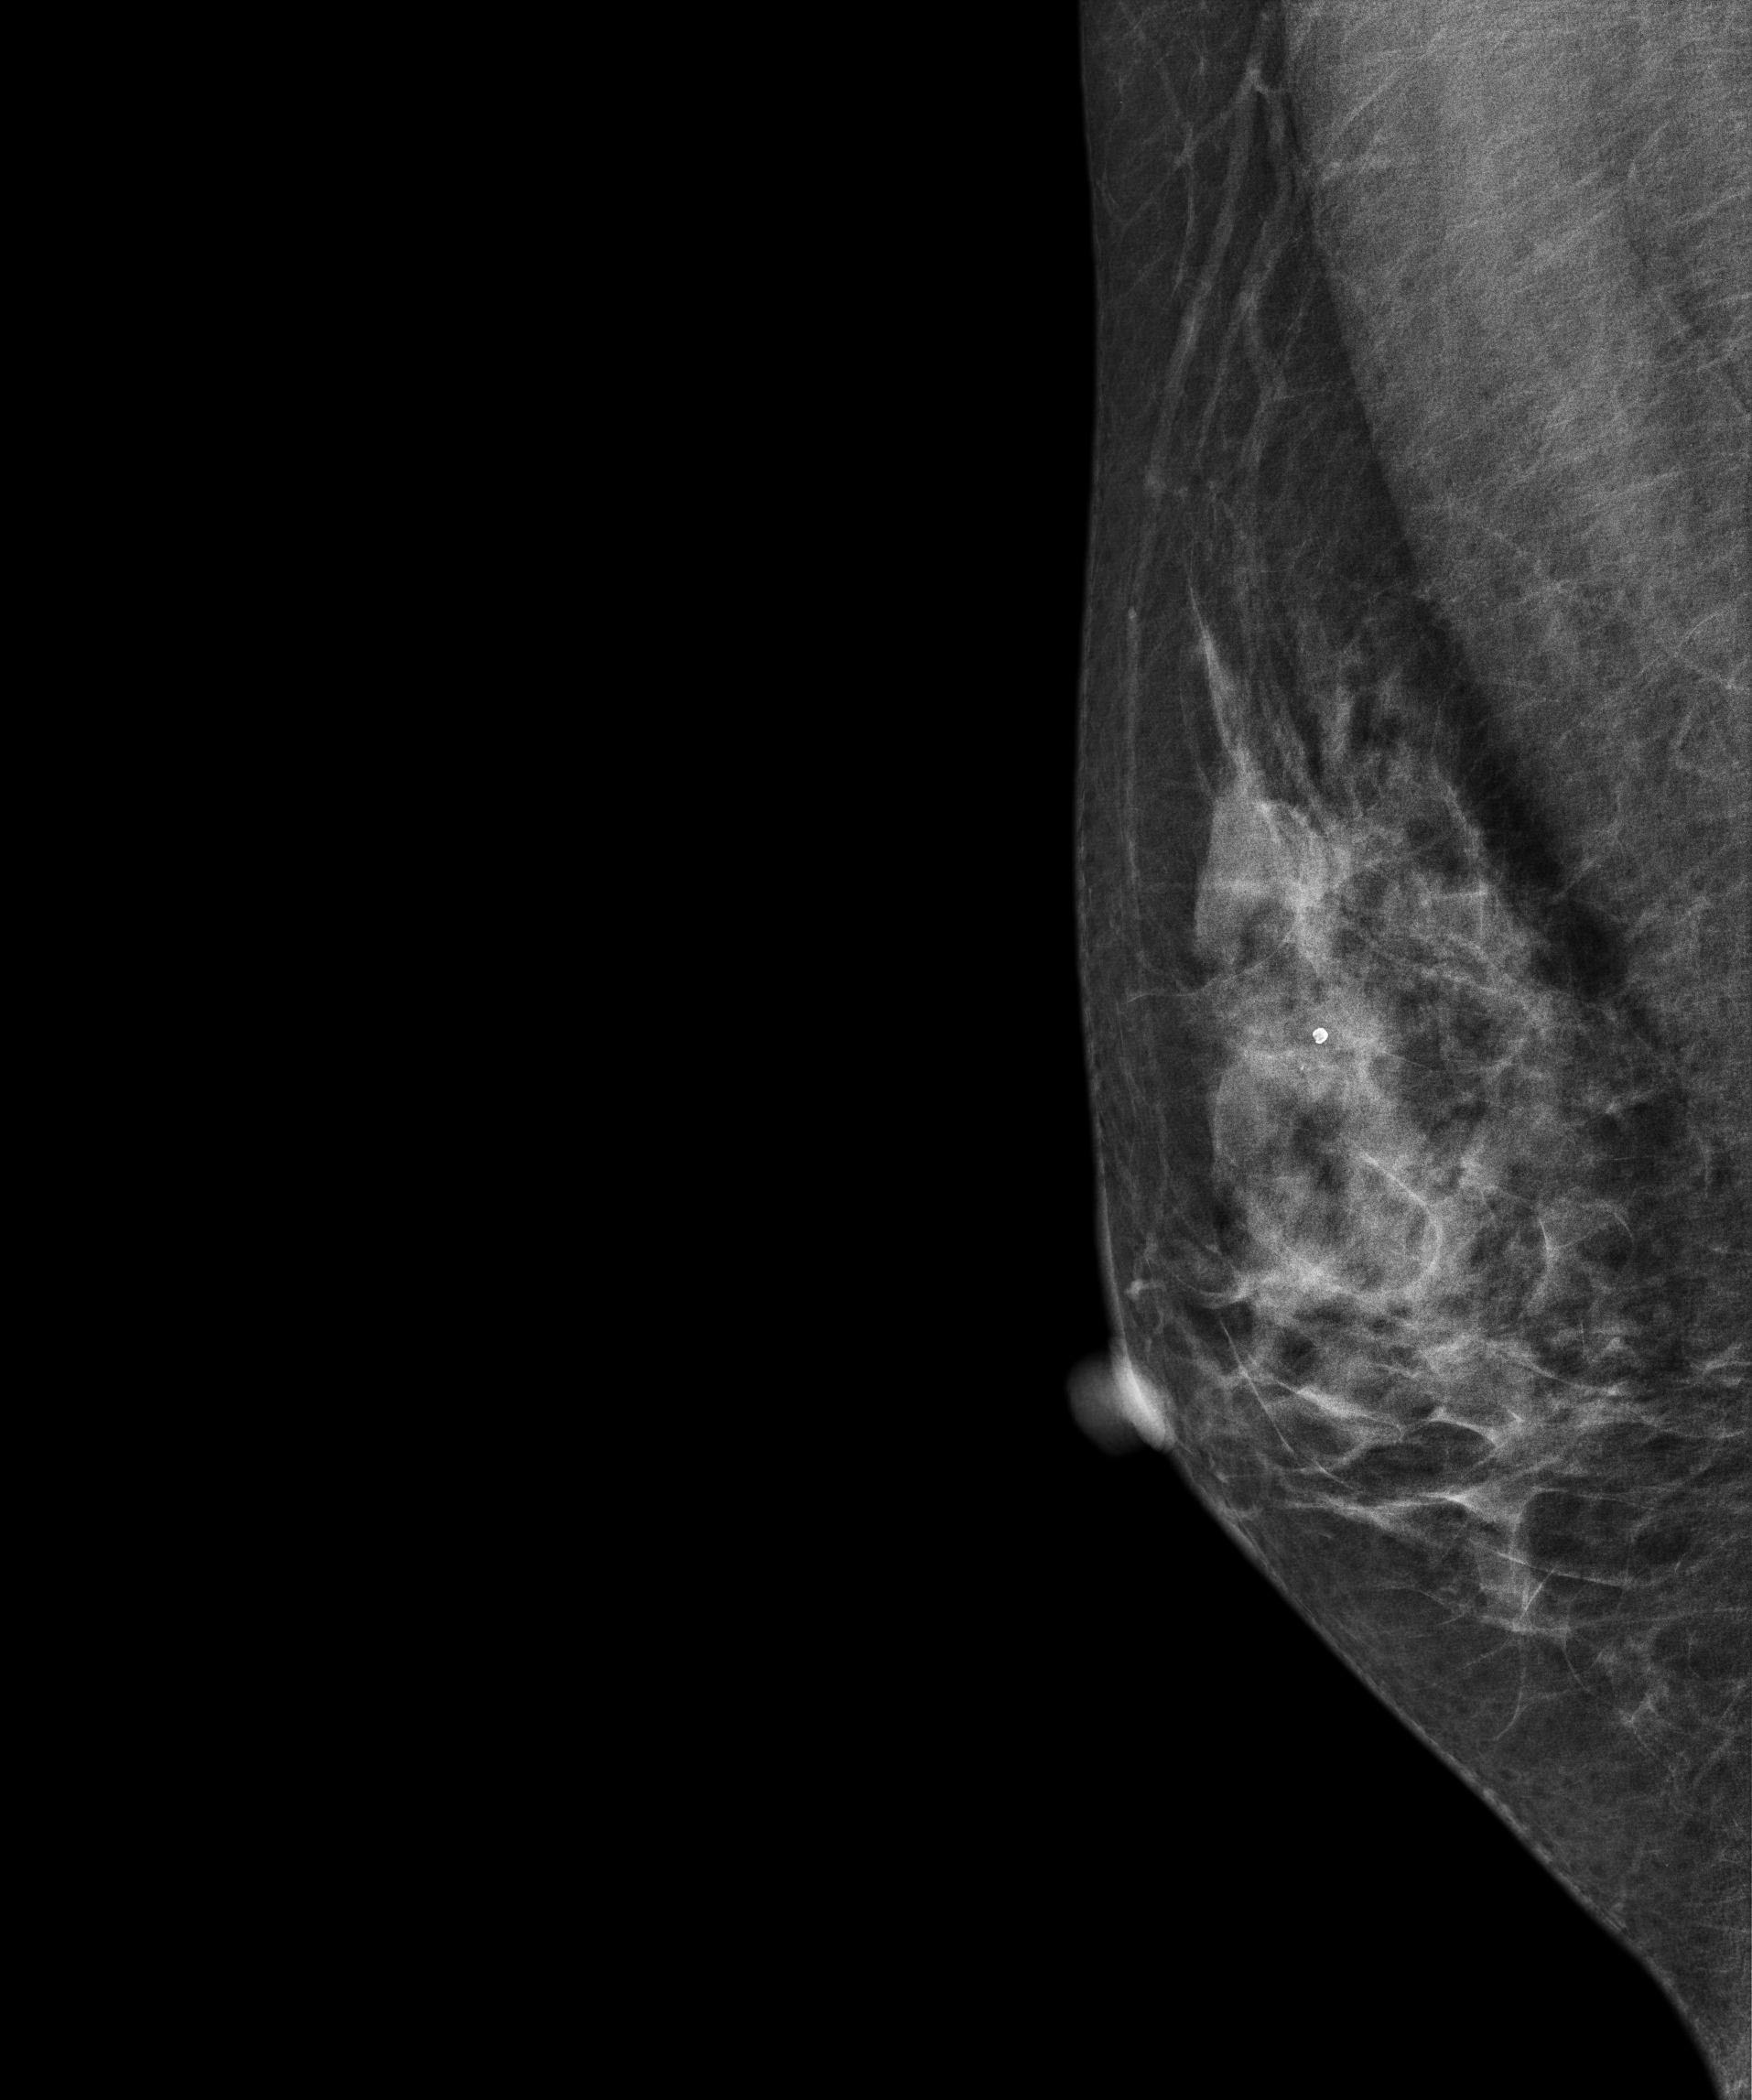
Mammogram, right breast, MLO view. Patient age 50.
Contralateral breast — no documented abnormality on this side.